Digital mammography. Left breast, medio-lateral oblique projection. Patient age 53.
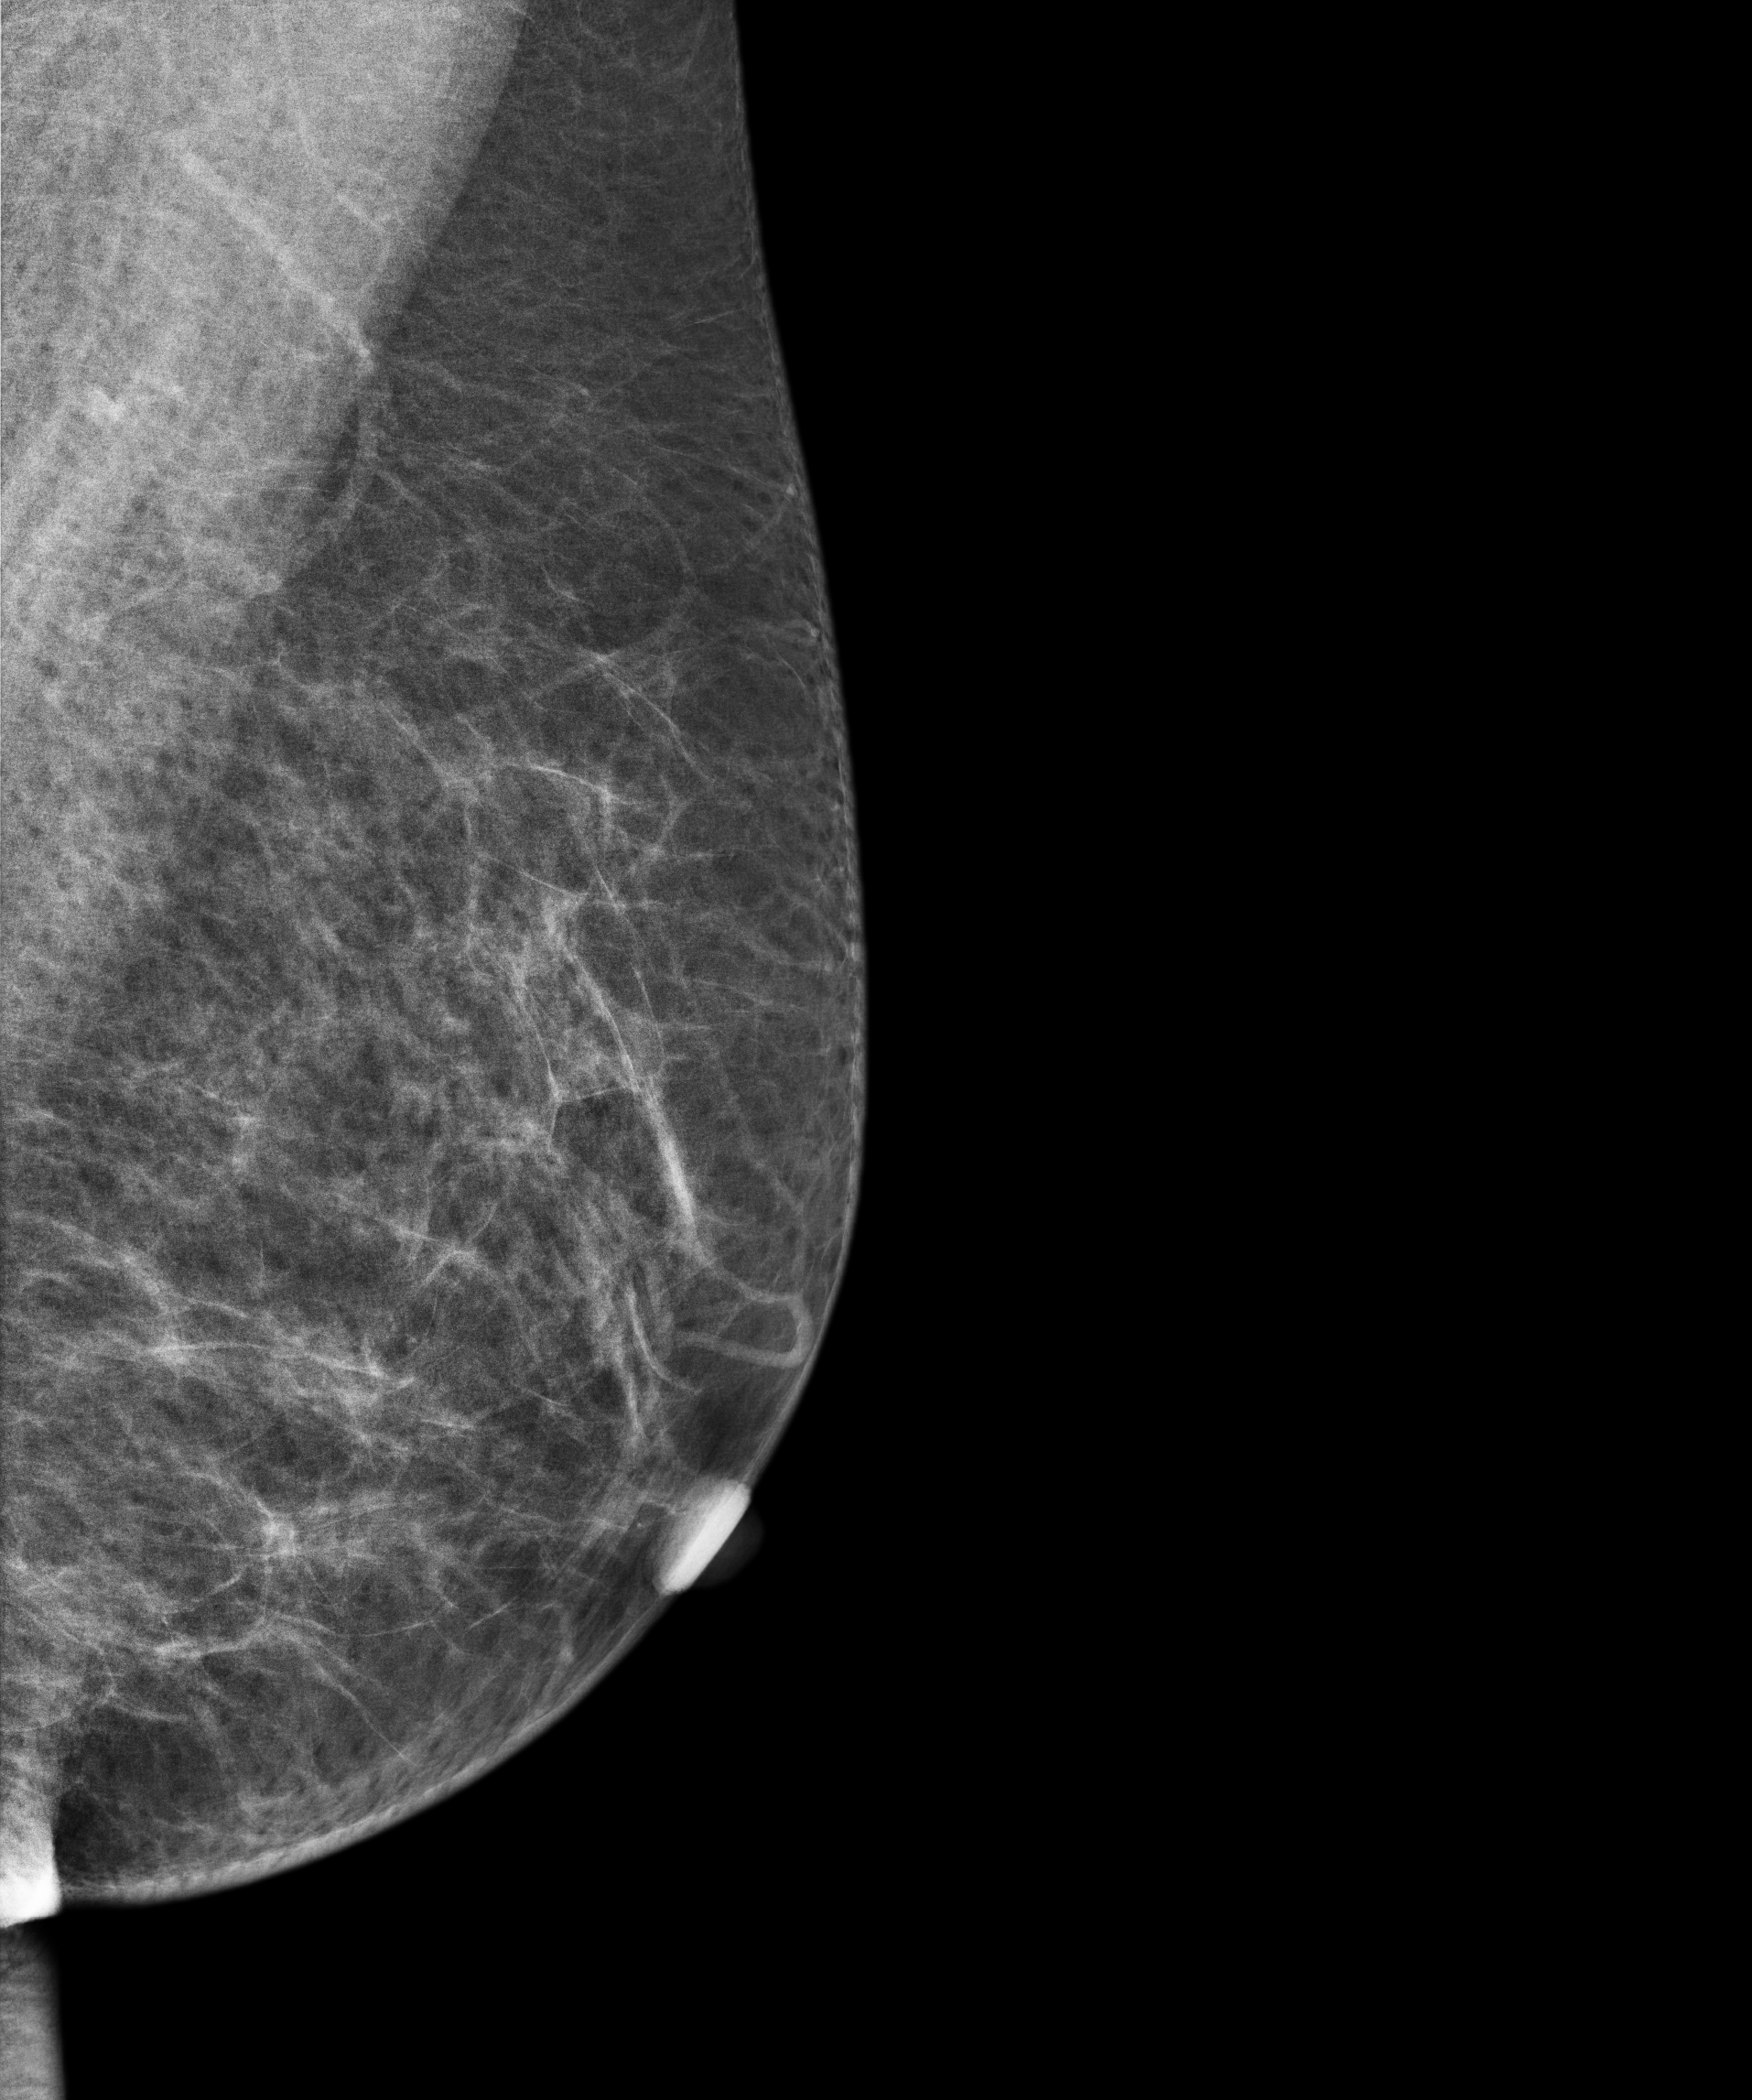
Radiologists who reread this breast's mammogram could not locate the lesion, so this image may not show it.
This breast has a mass, biopsy-confirmed benign.